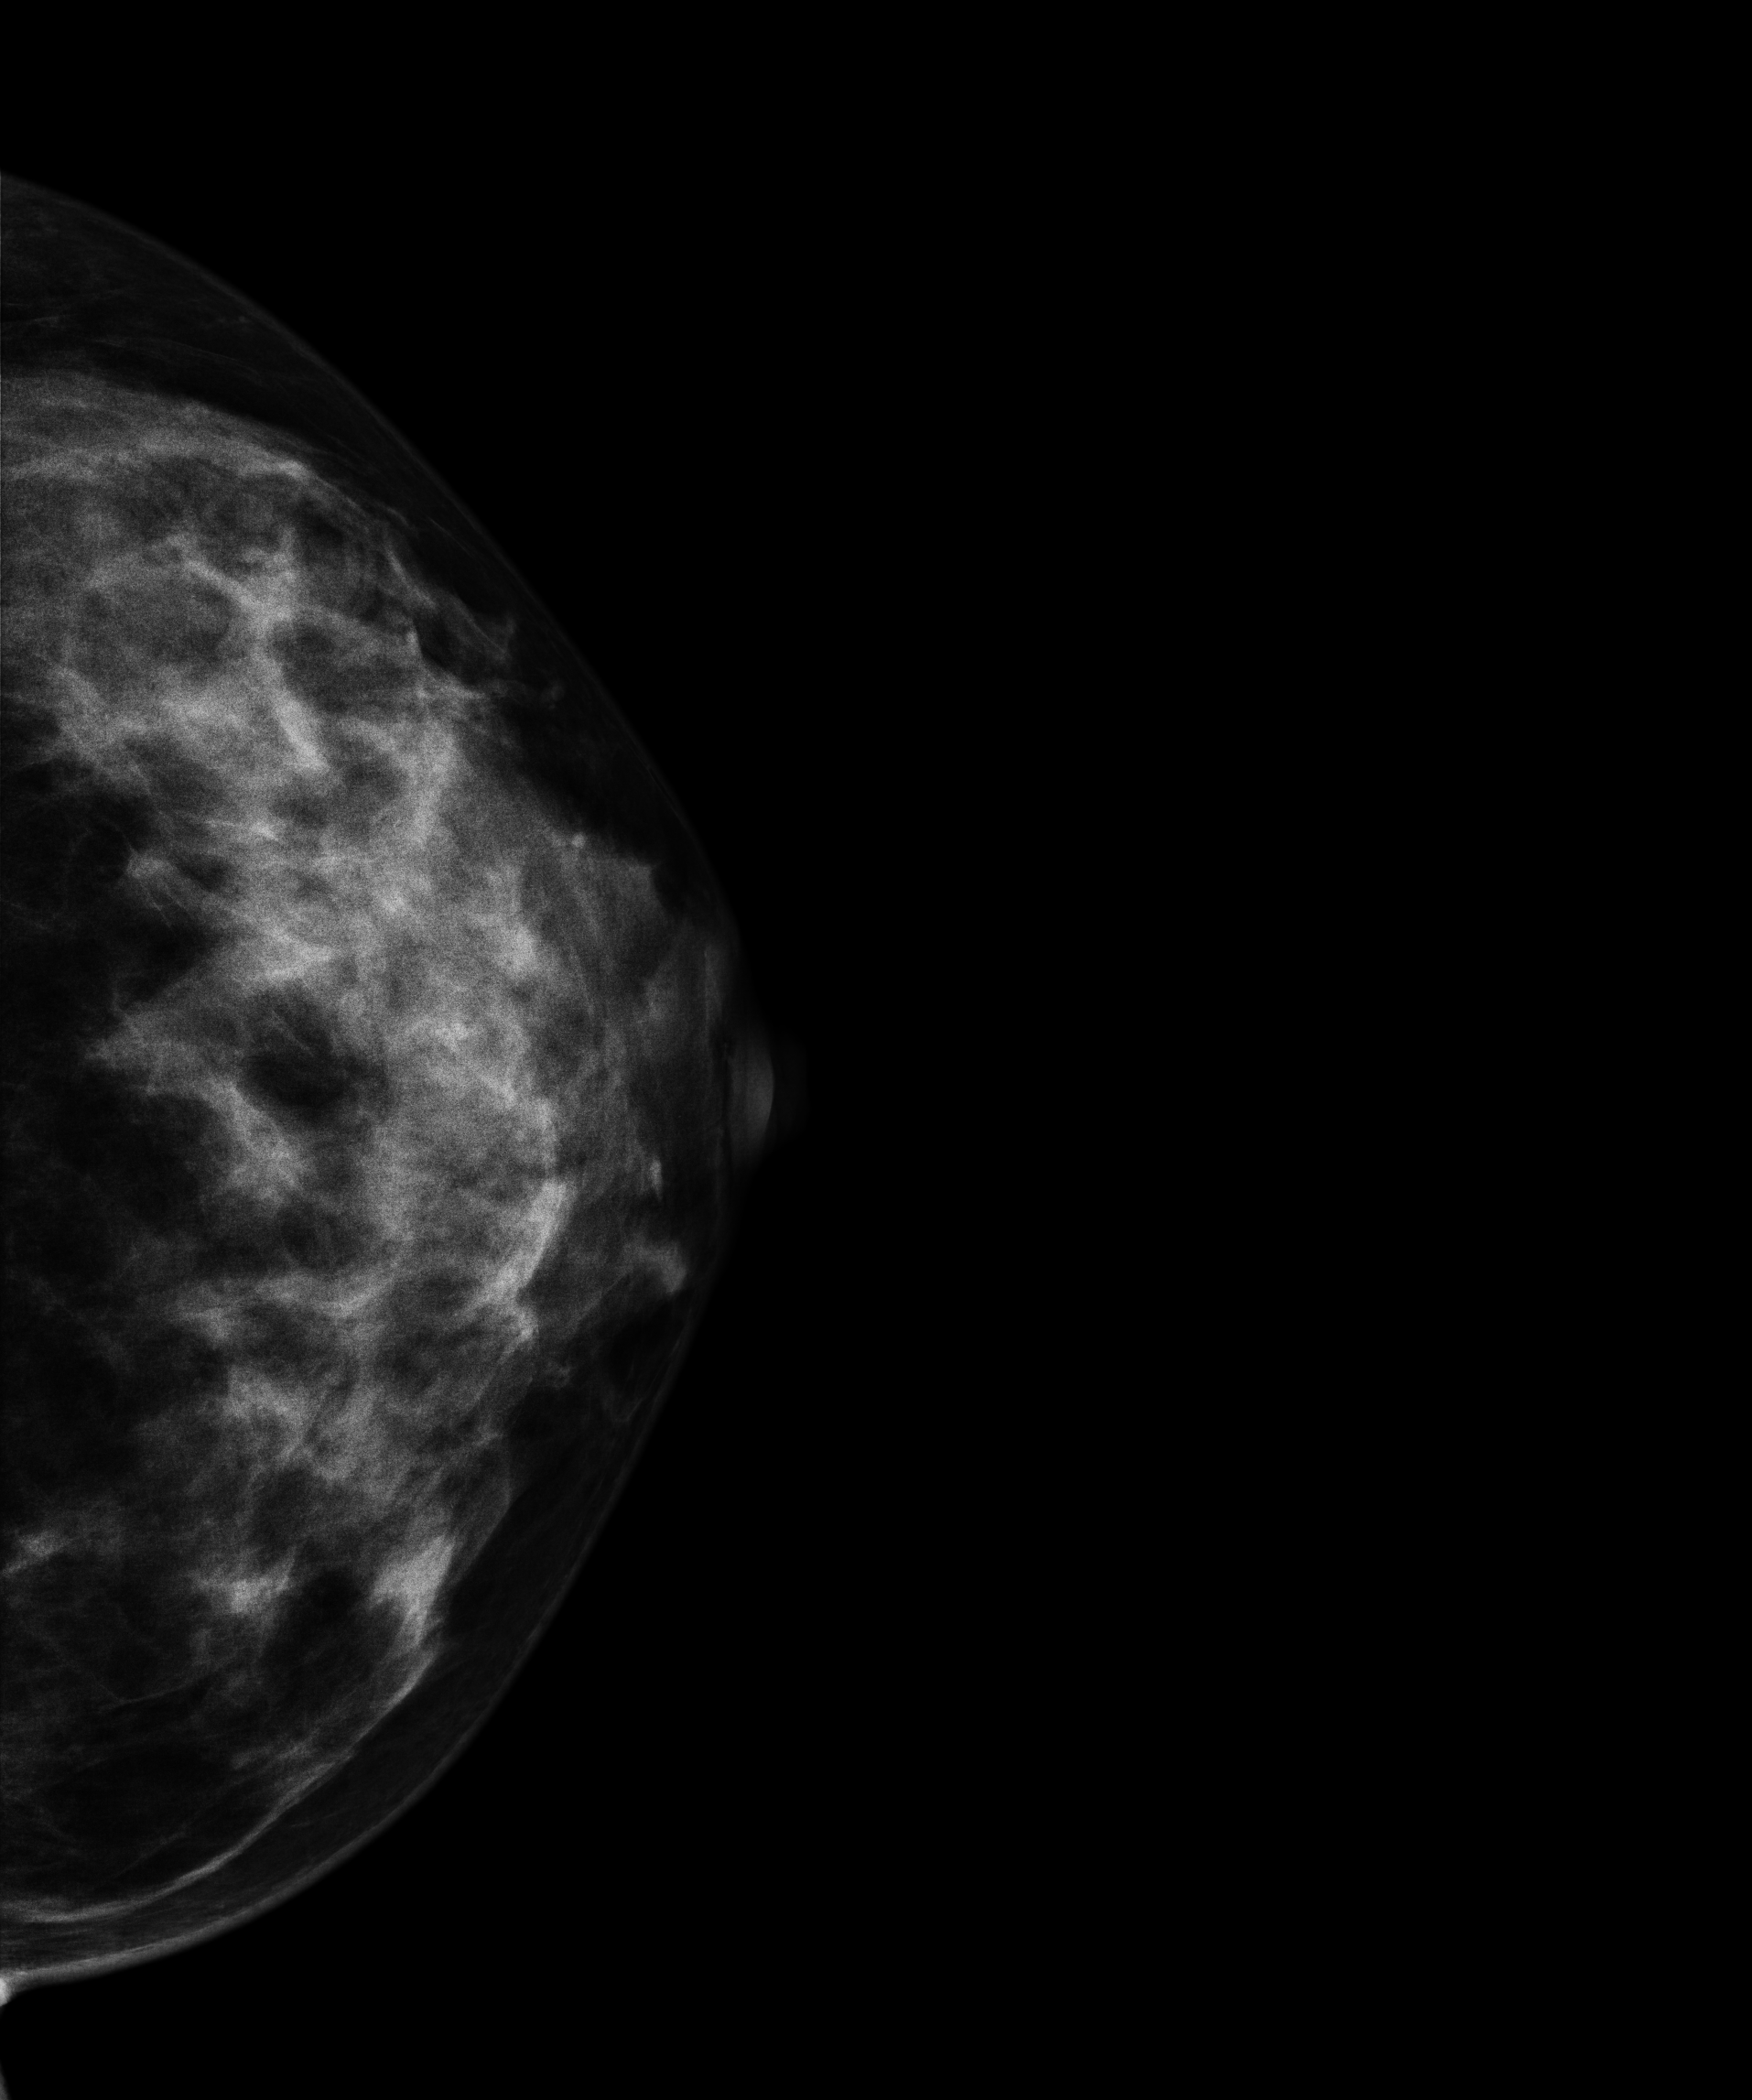
Digital mammography. Left breast, CC projection. 41-year-old patient.
This breast has a mass, pathology-confirmed malignant.